Mammogram, right breast, MLO view. 52 y/o patient.
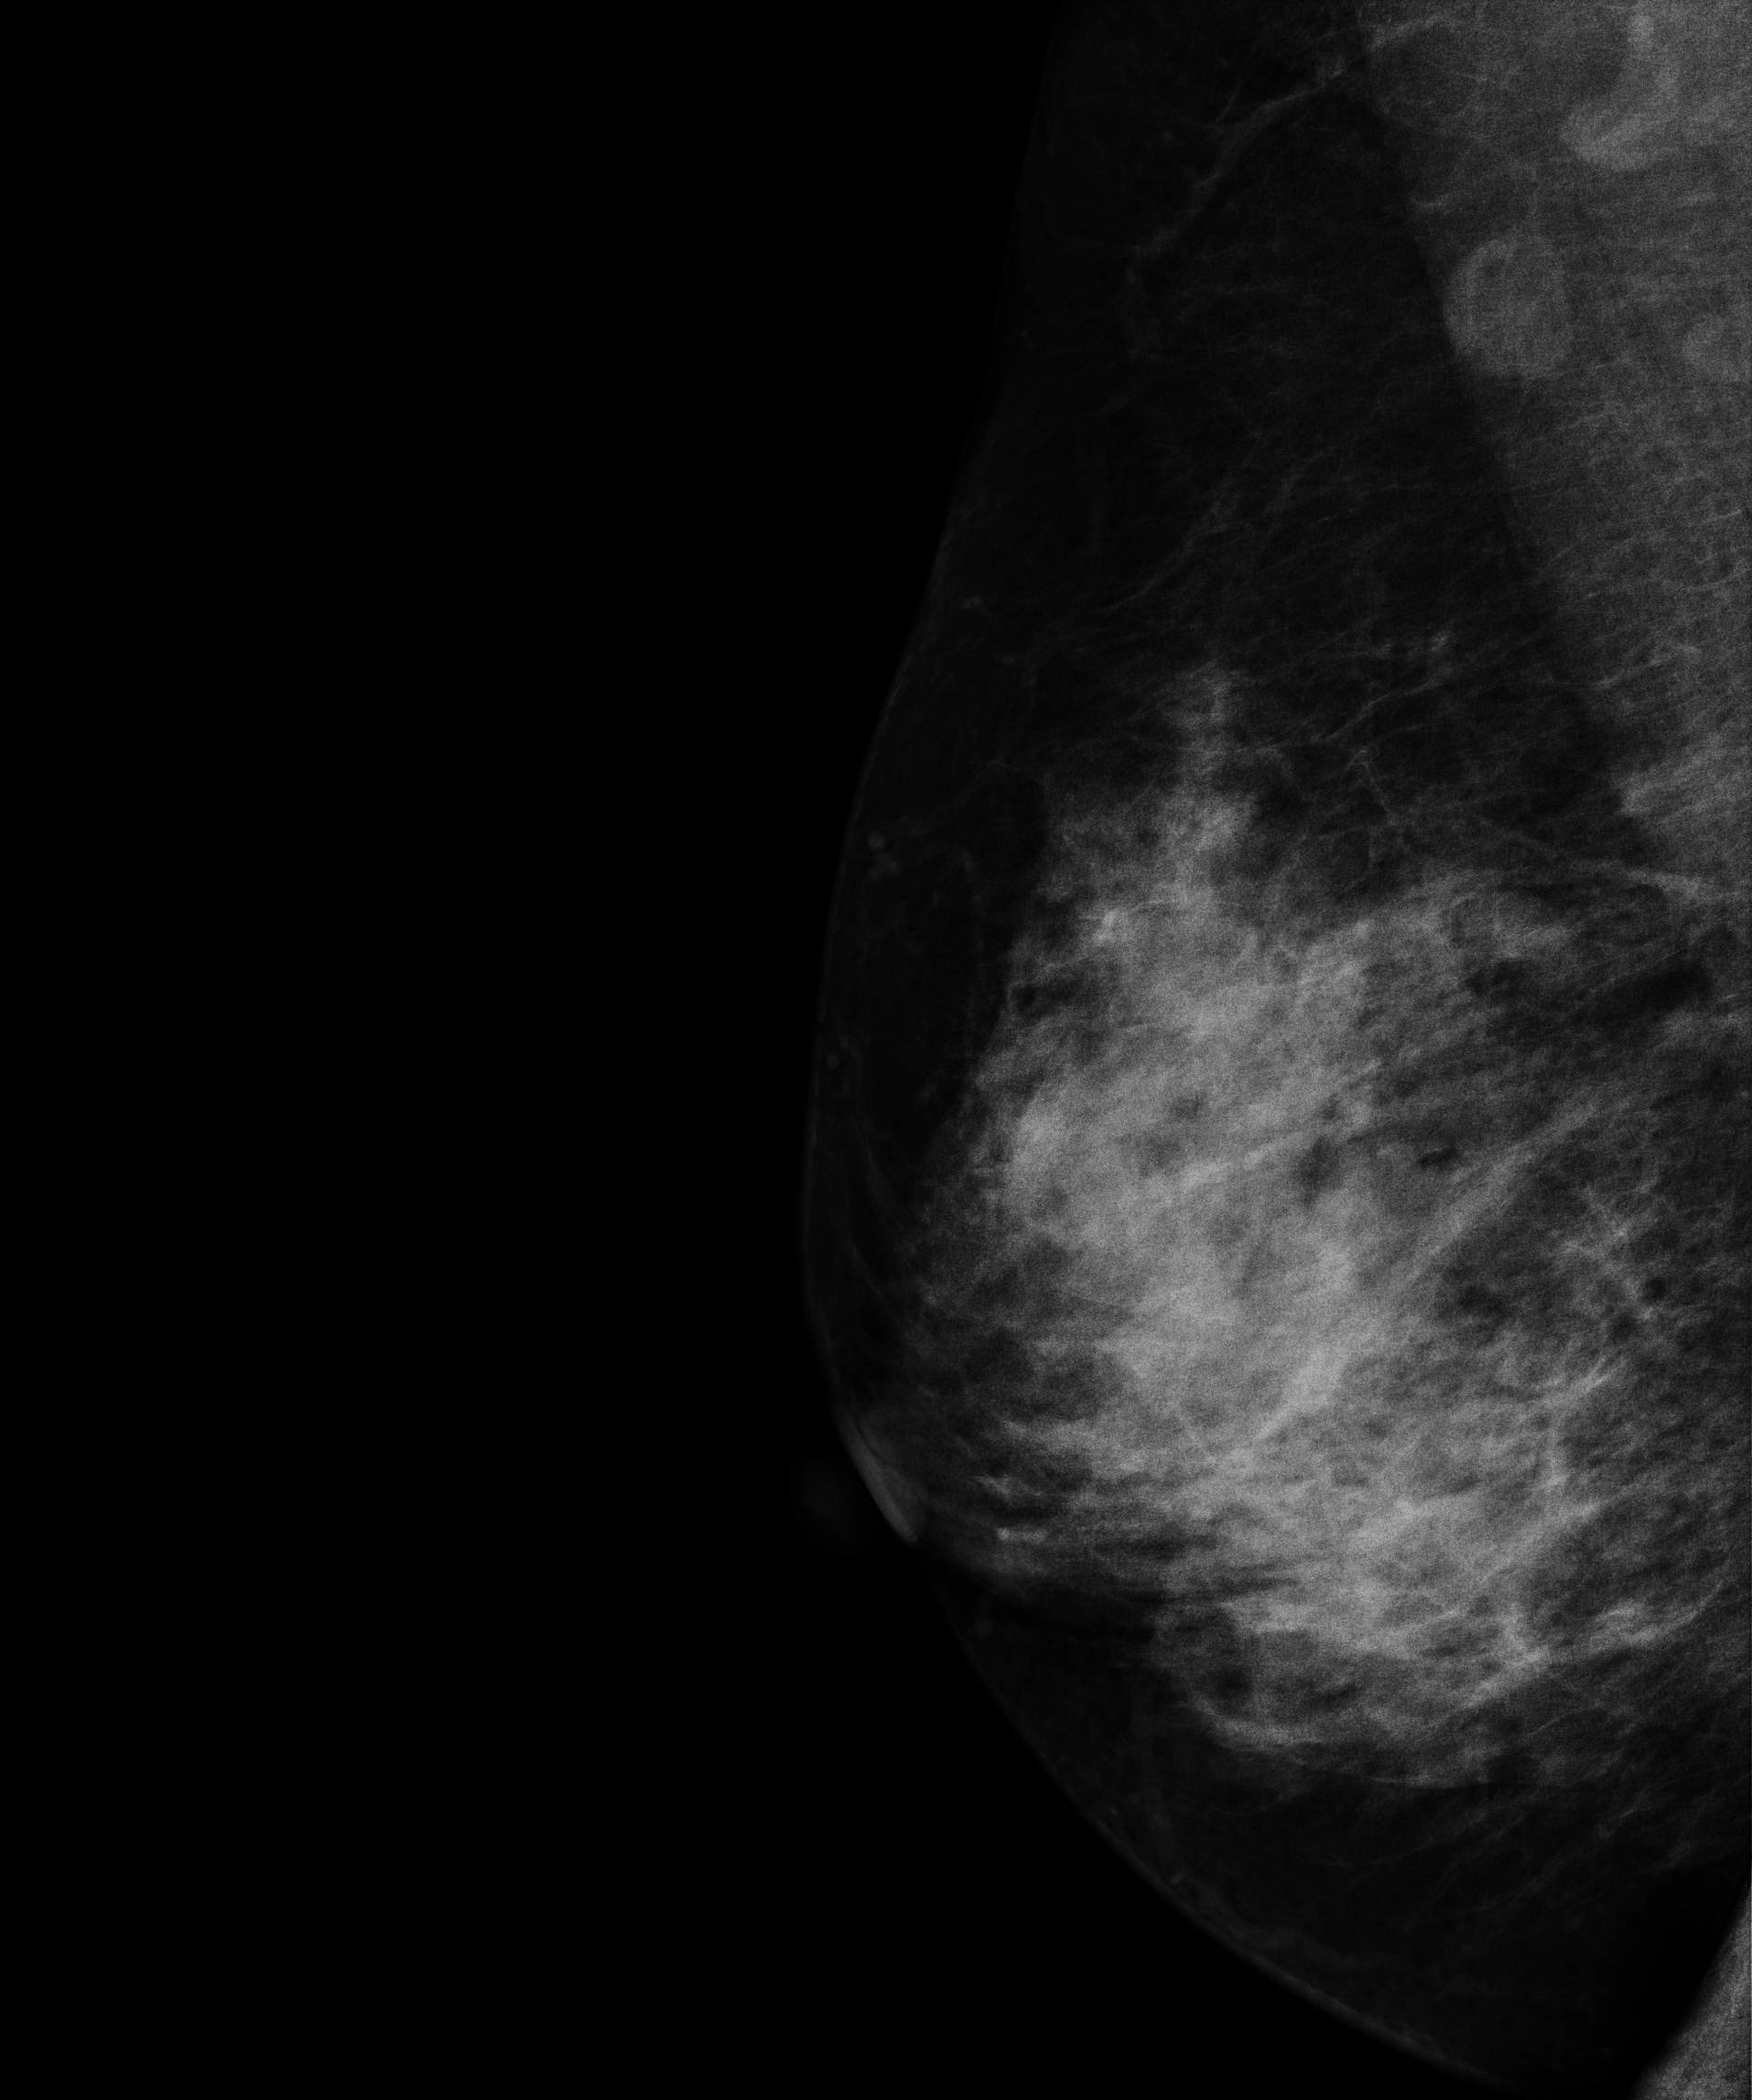
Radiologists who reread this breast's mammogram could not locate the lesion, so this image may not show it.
This breast has a mass, biopsy-proven benign.